Digital mammography. Right breast, MLO projection. 48 y/o patient.
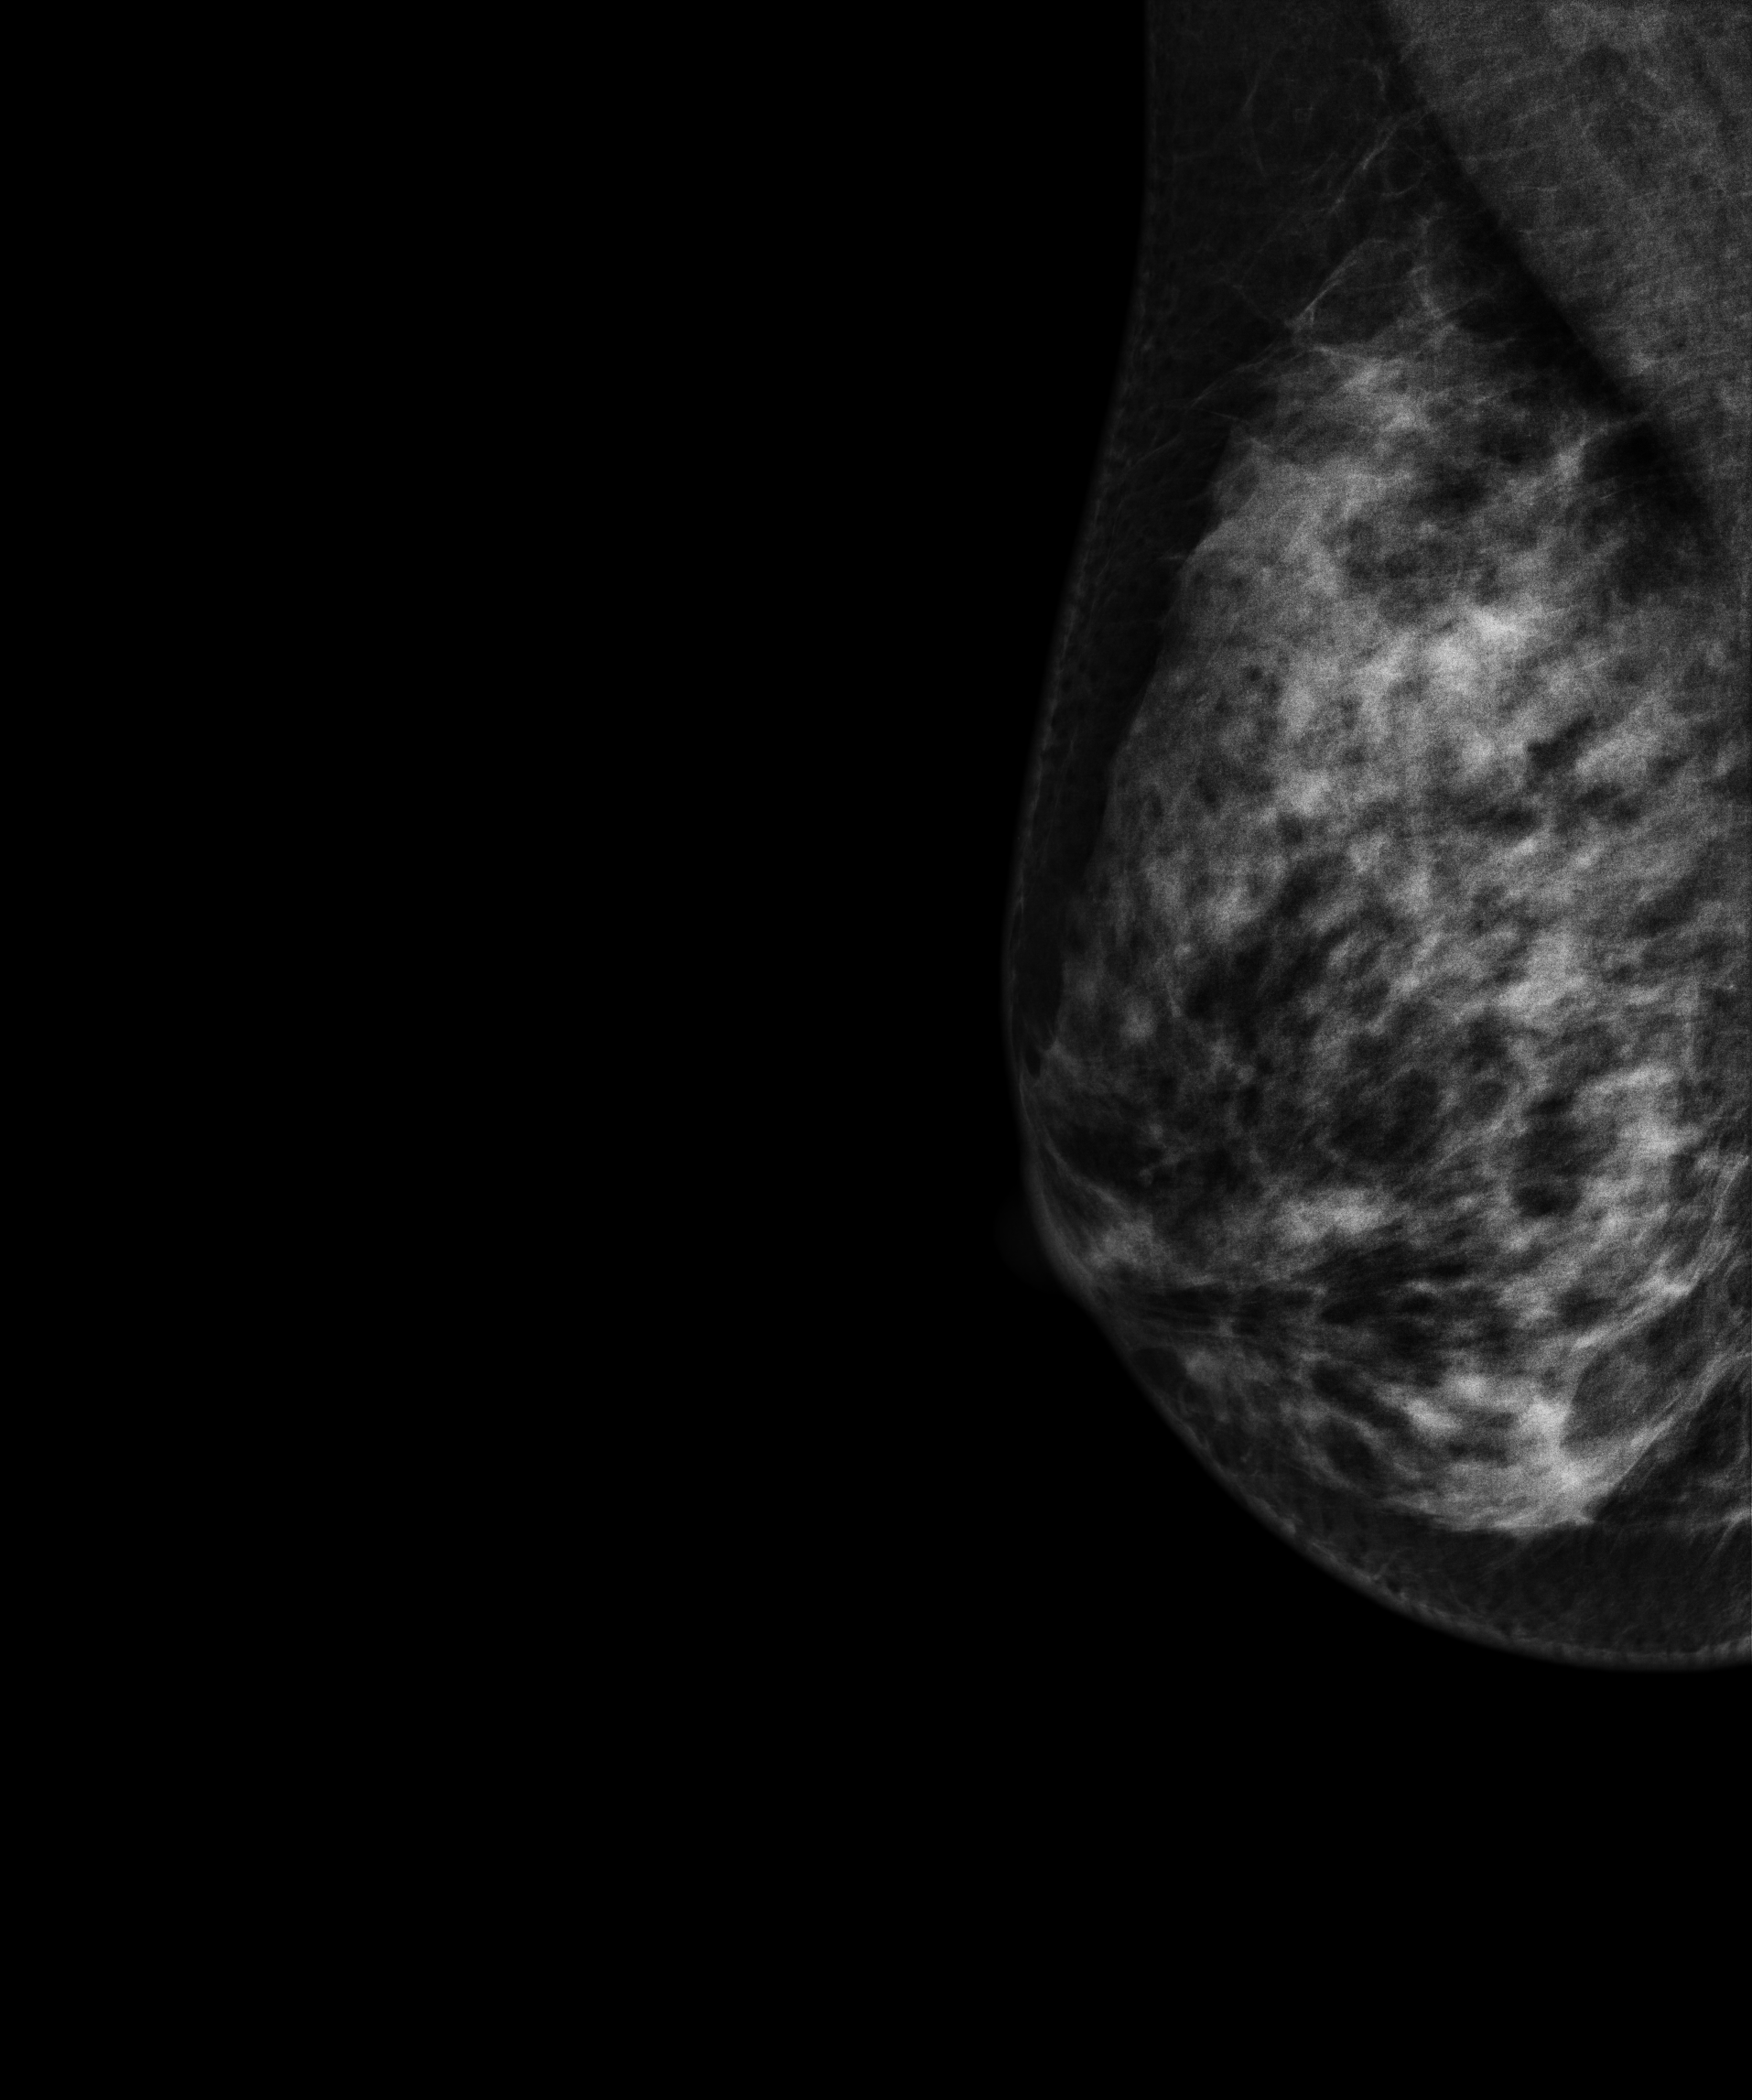
Contralateral breast — no documented abnormality on this side.